Digital mammography. Left breast, cranio-caudal projection. Patient age 42.
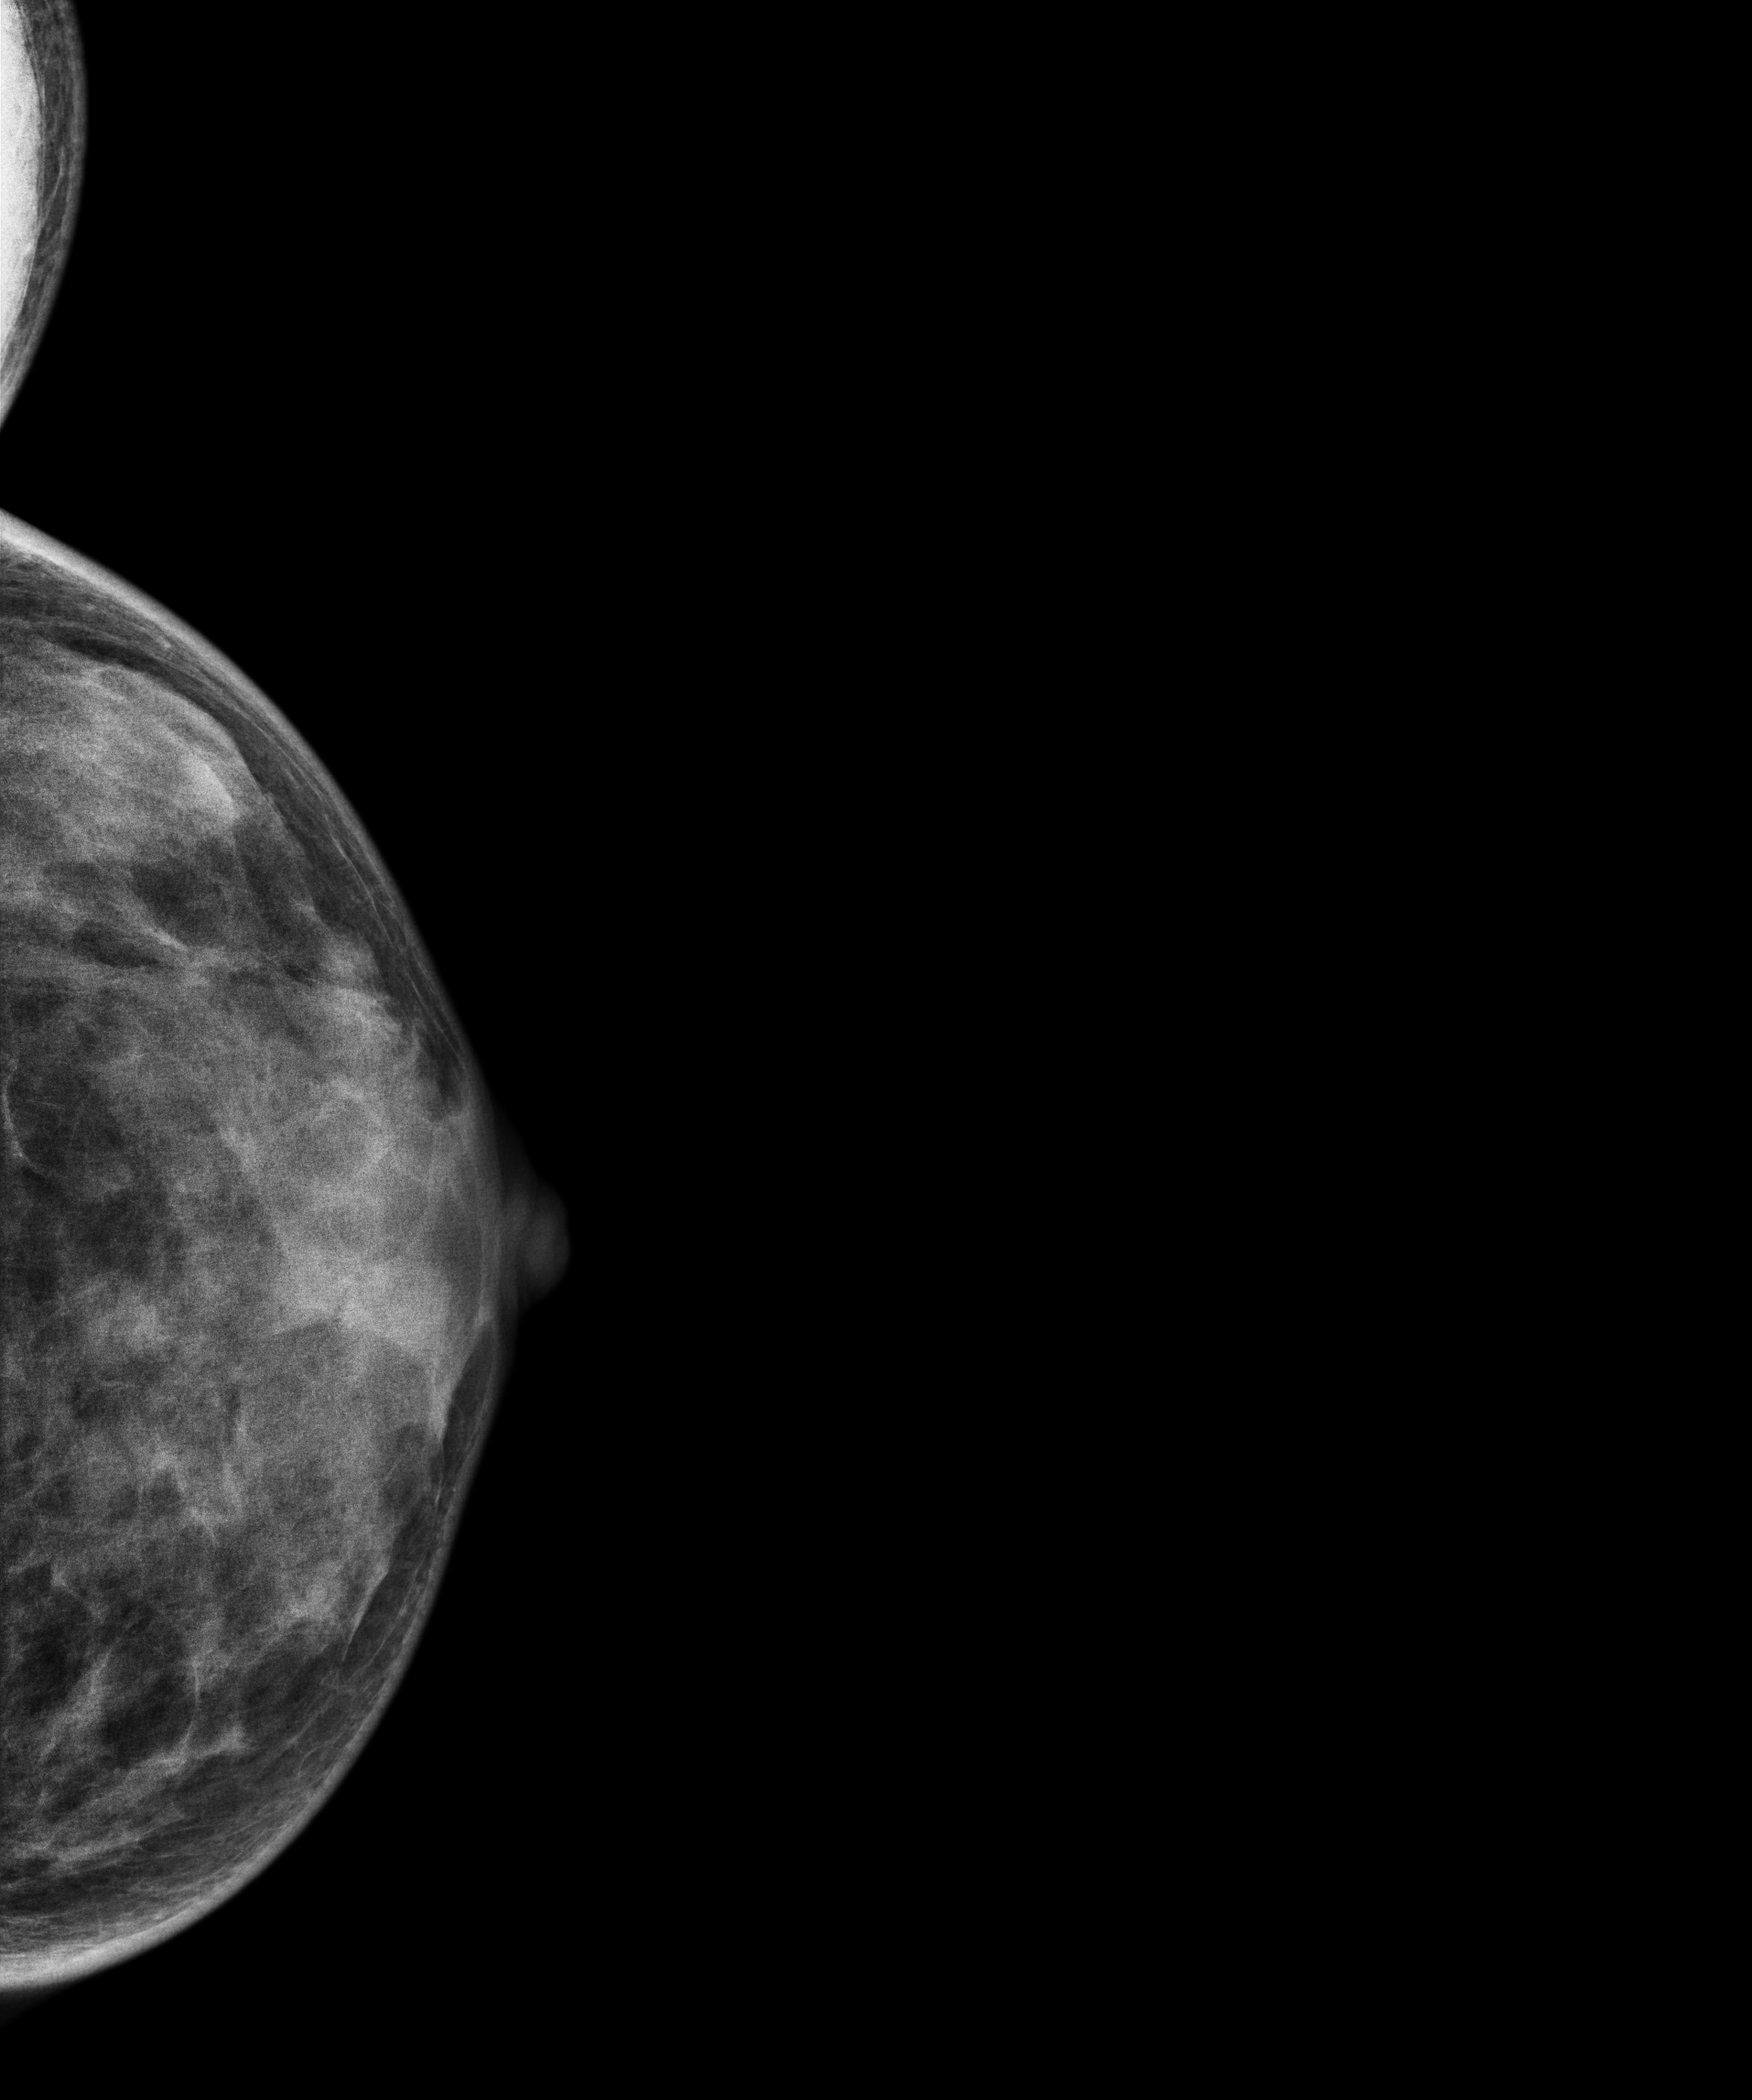
Contralateral breast — no documented abnormality on this side.